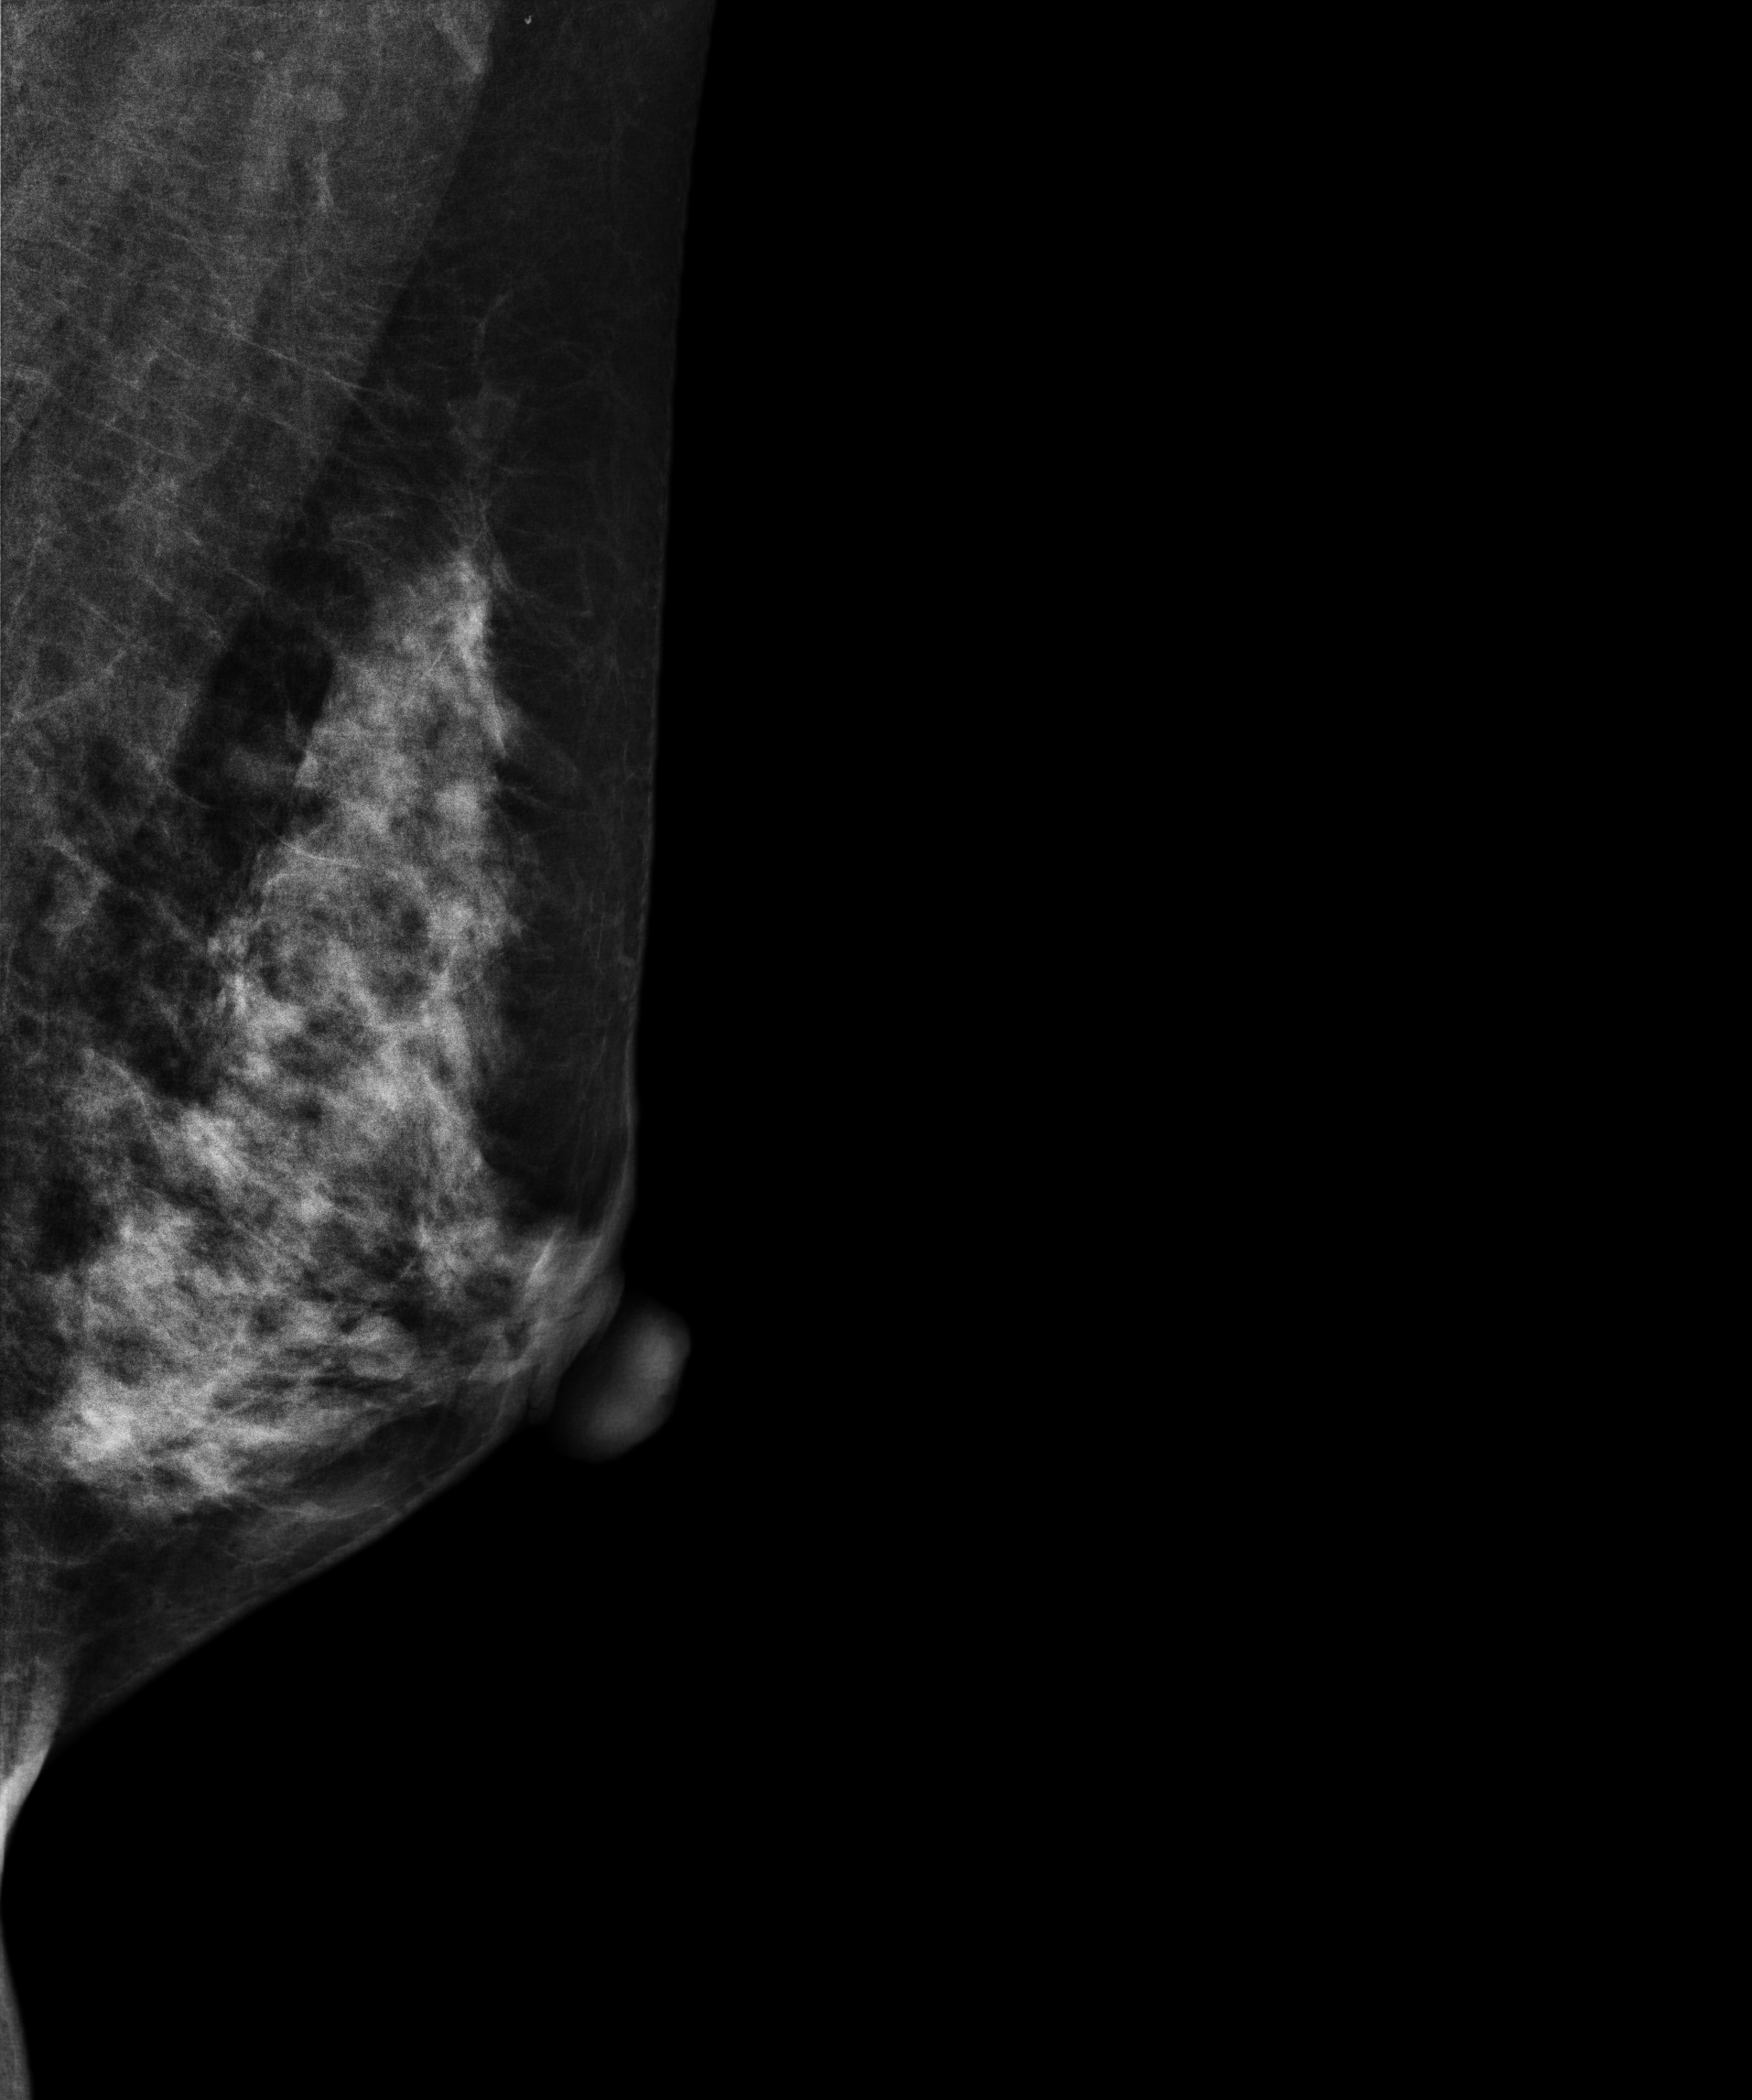
Mammogram — left medio-lateral oblique. 49-year-old patient.
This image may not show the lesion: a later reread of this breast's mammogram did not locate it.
This breast has a mass, biopsy-confirmed benign.